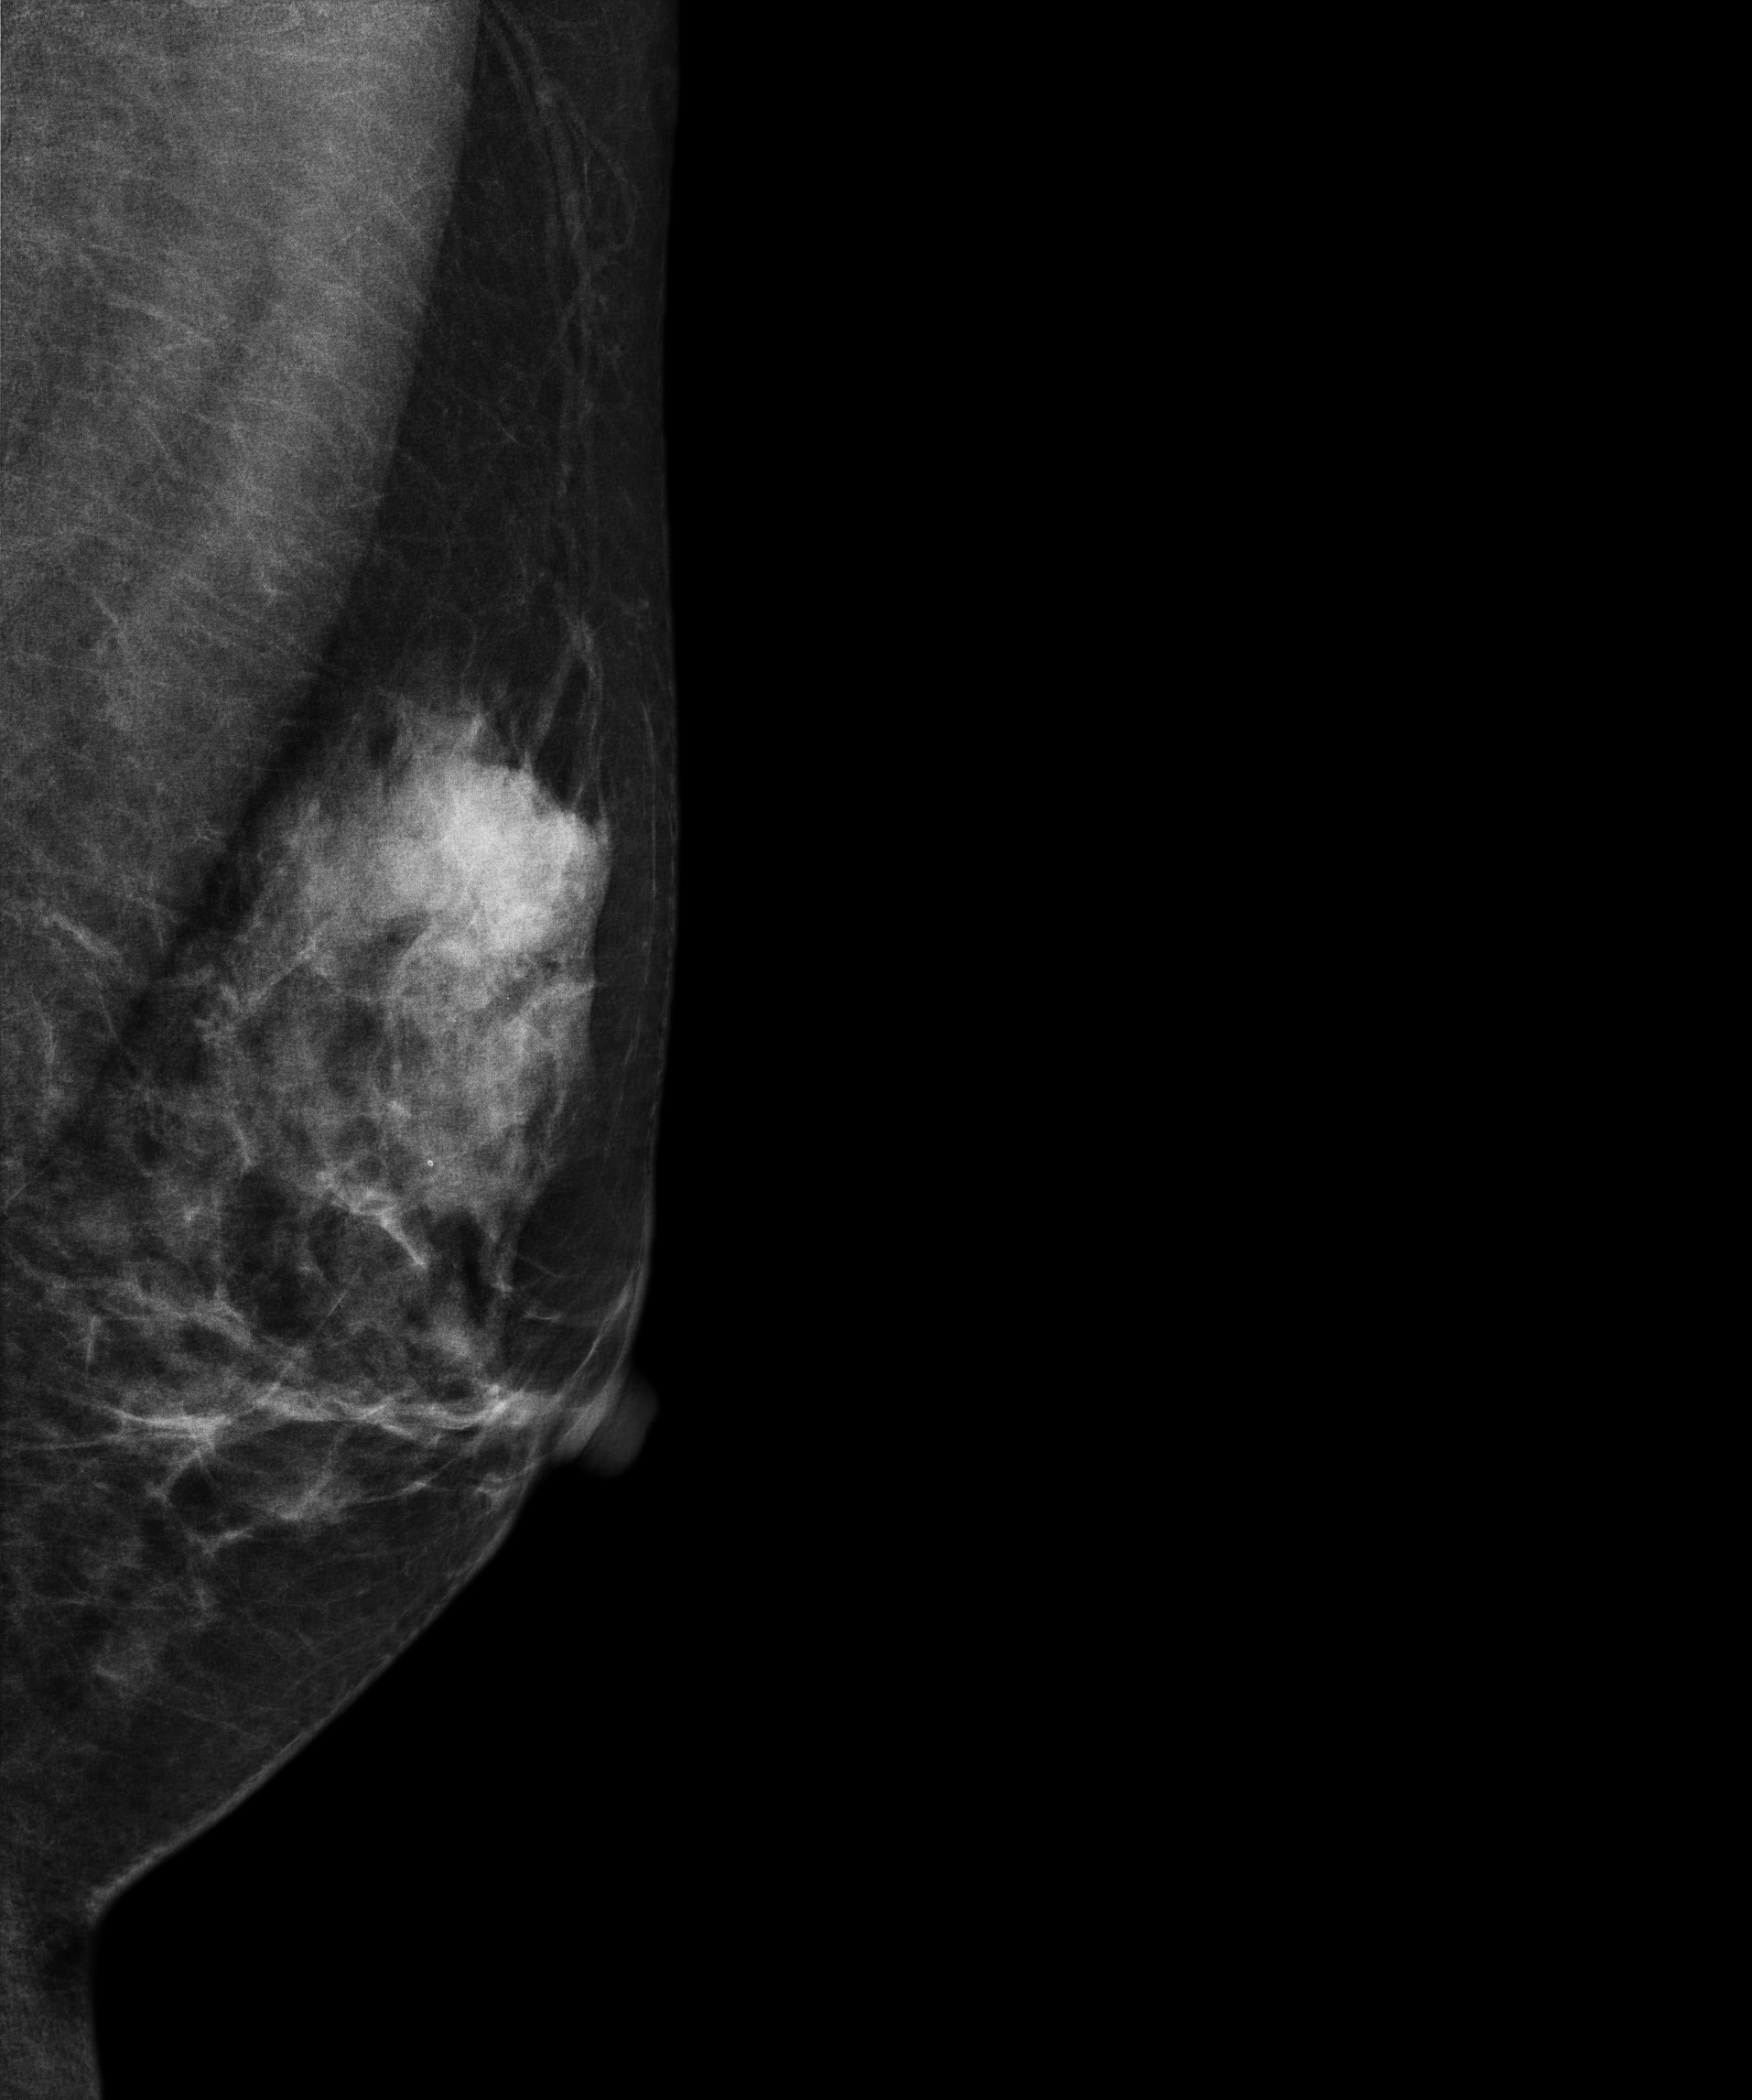
Digital mammography. Left breast, MLO projection. Patient age 50.
This breast has a mass, biopsy-proven malignant. Molecular subtype: HER2-enriched.